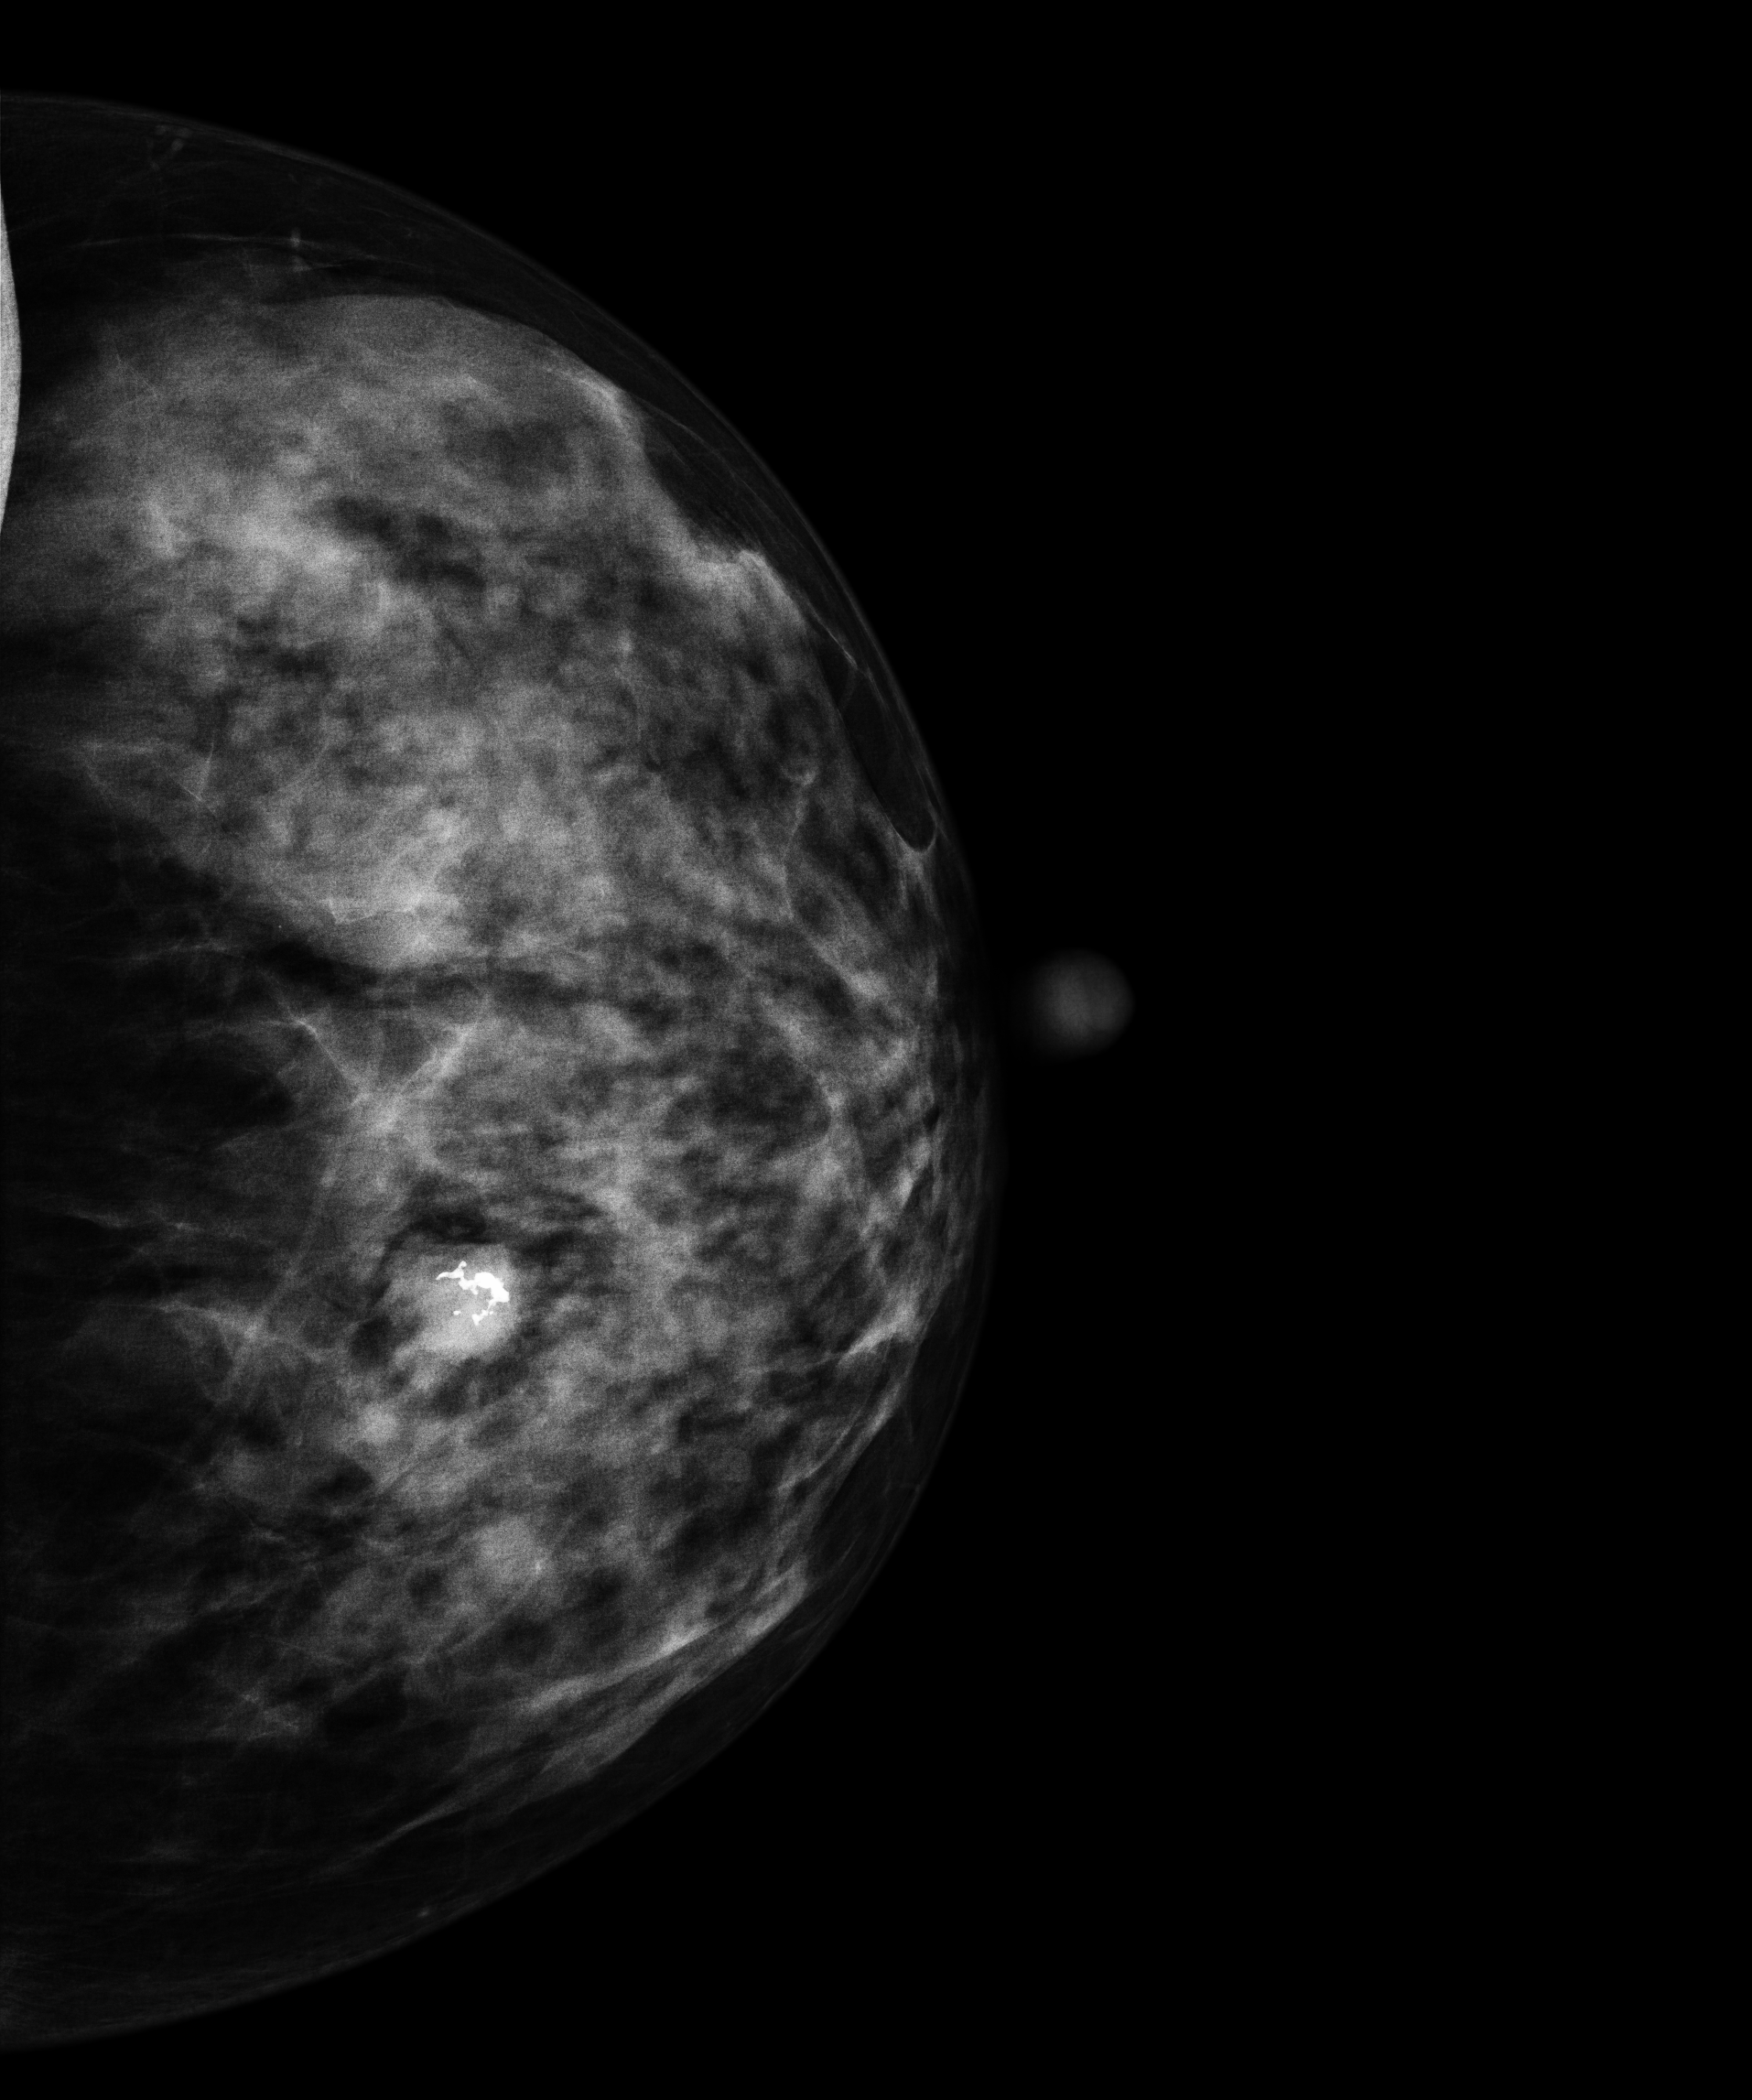
Cranio-caudal mammogram of the left breast. Patient age 42.
This breast has a mass, histologically confirmed benign.